CC mammogram of the right breast. Patient age 56.
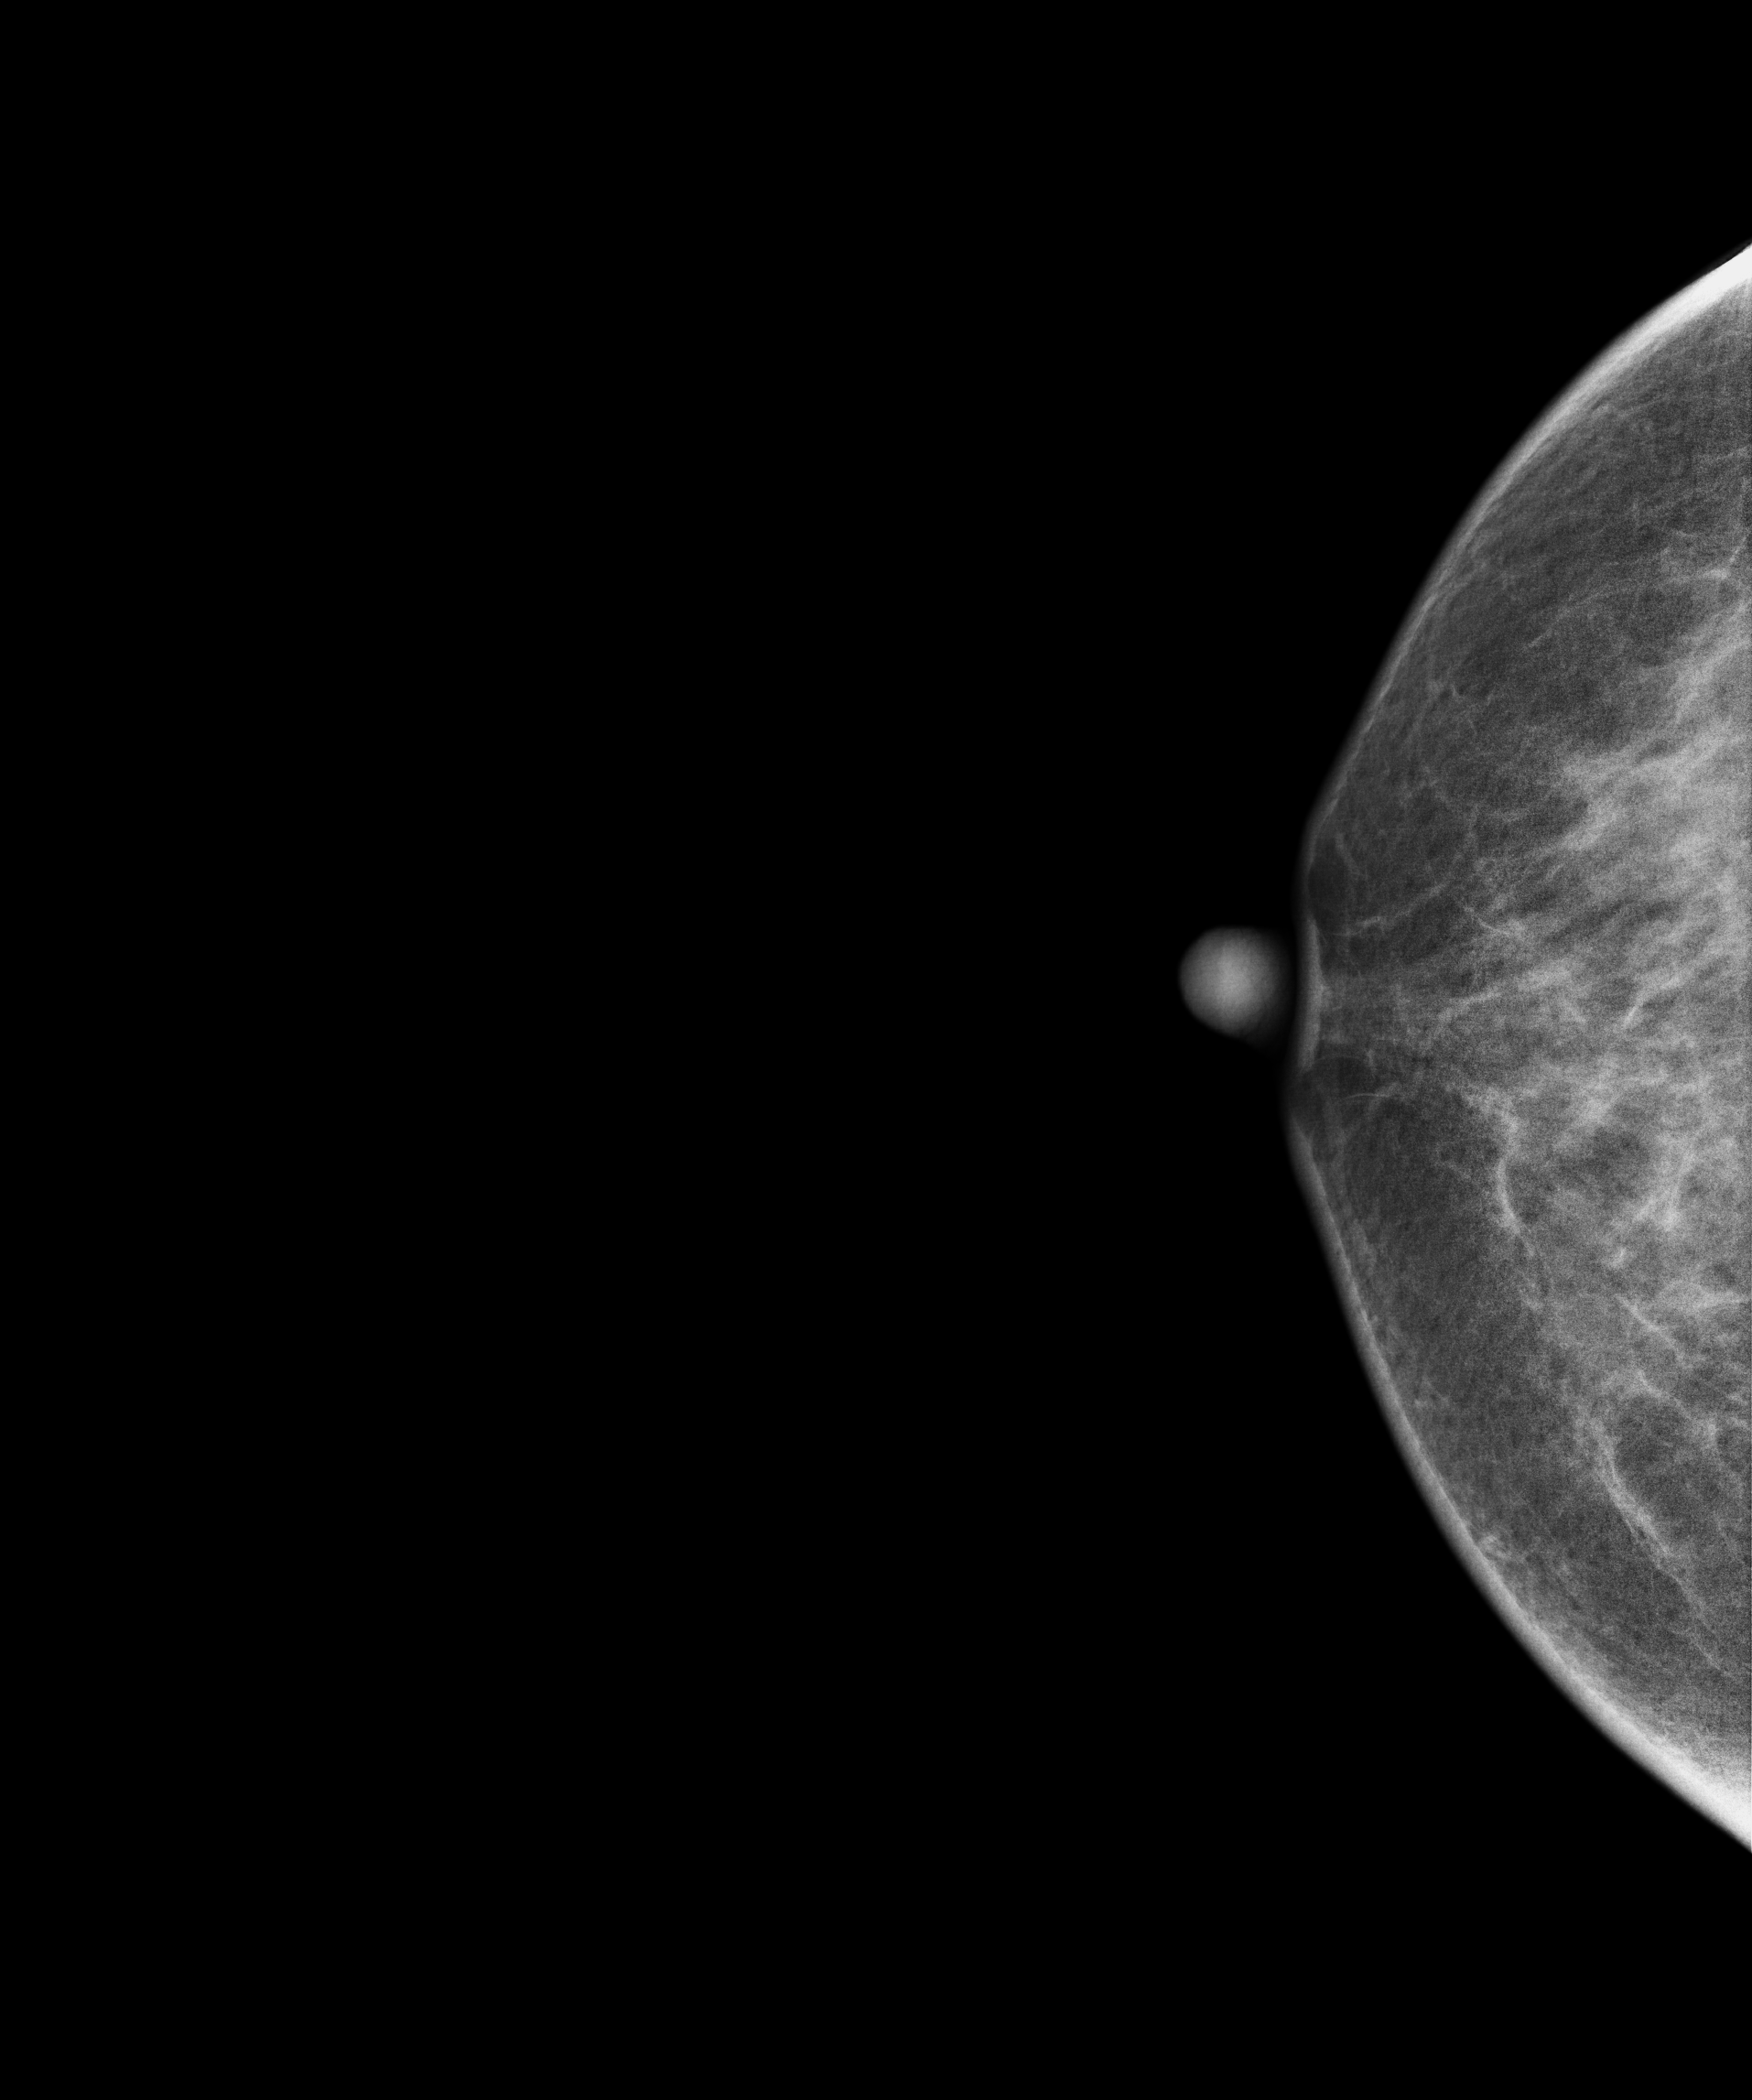
Contralateral breast — no documented abnormality on this side.